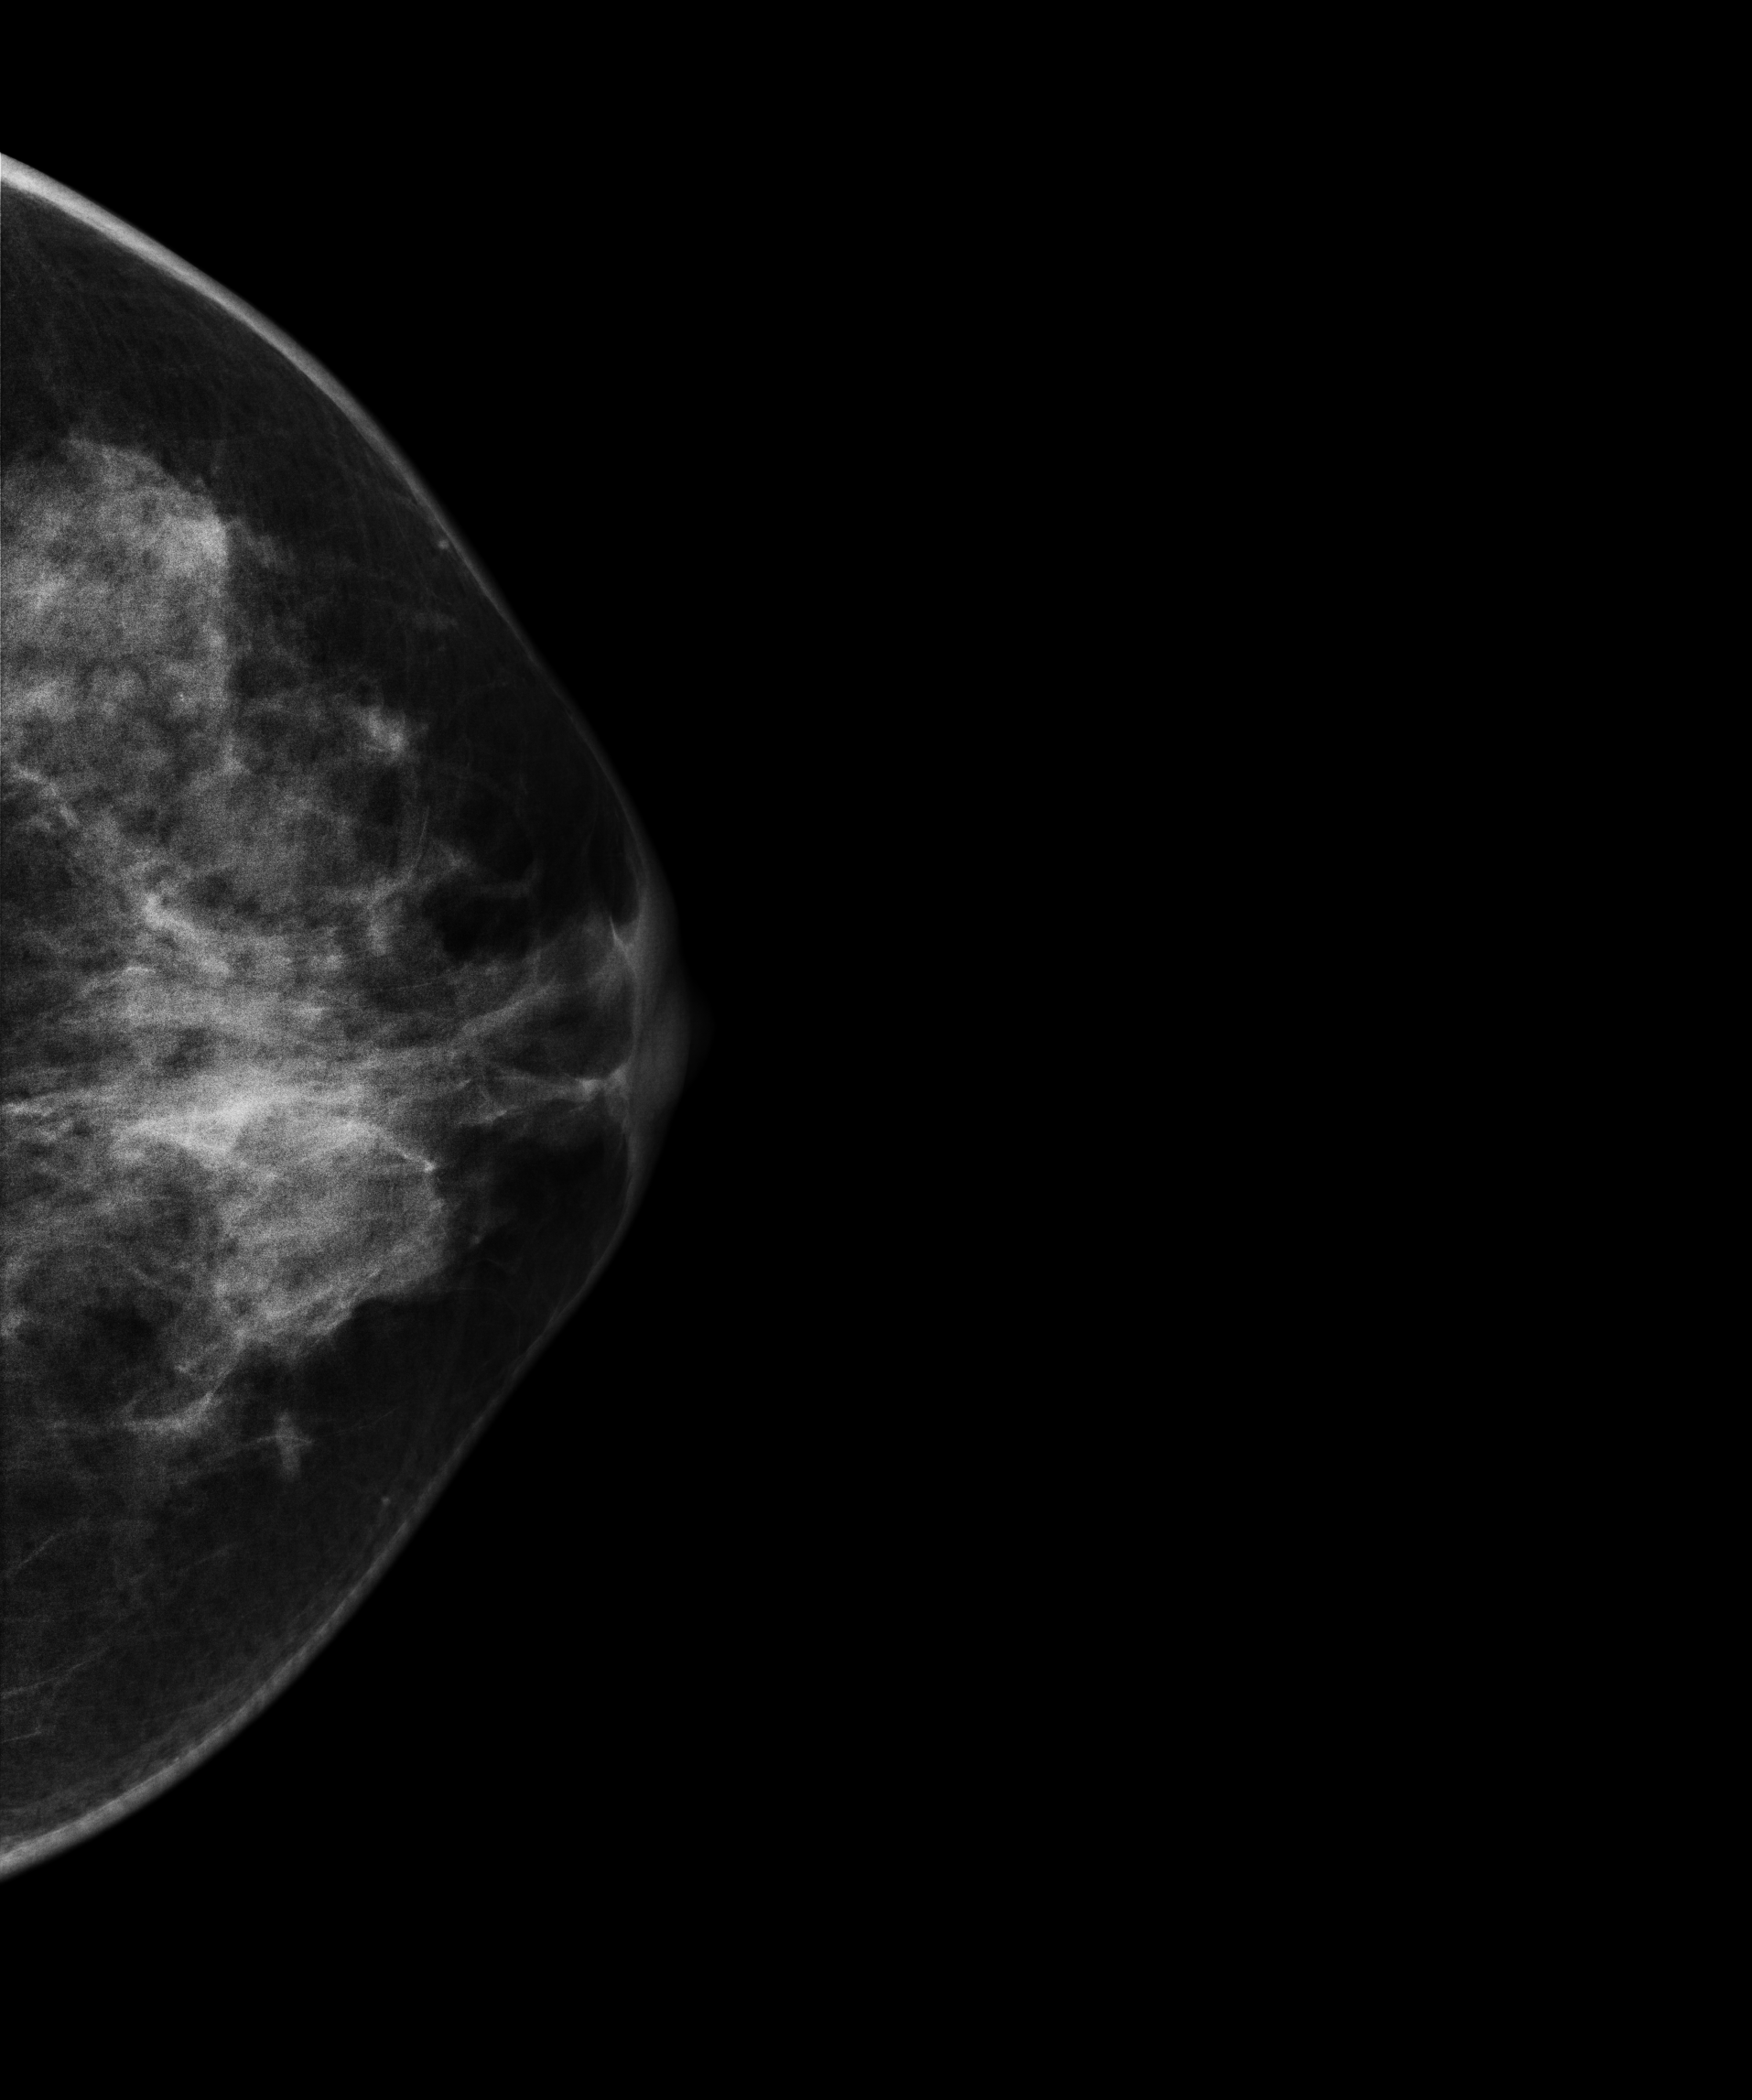
Mammogram, left breast, CC view. 53 y/o patient.
Contralateral breast — no documented abnormality on this side.